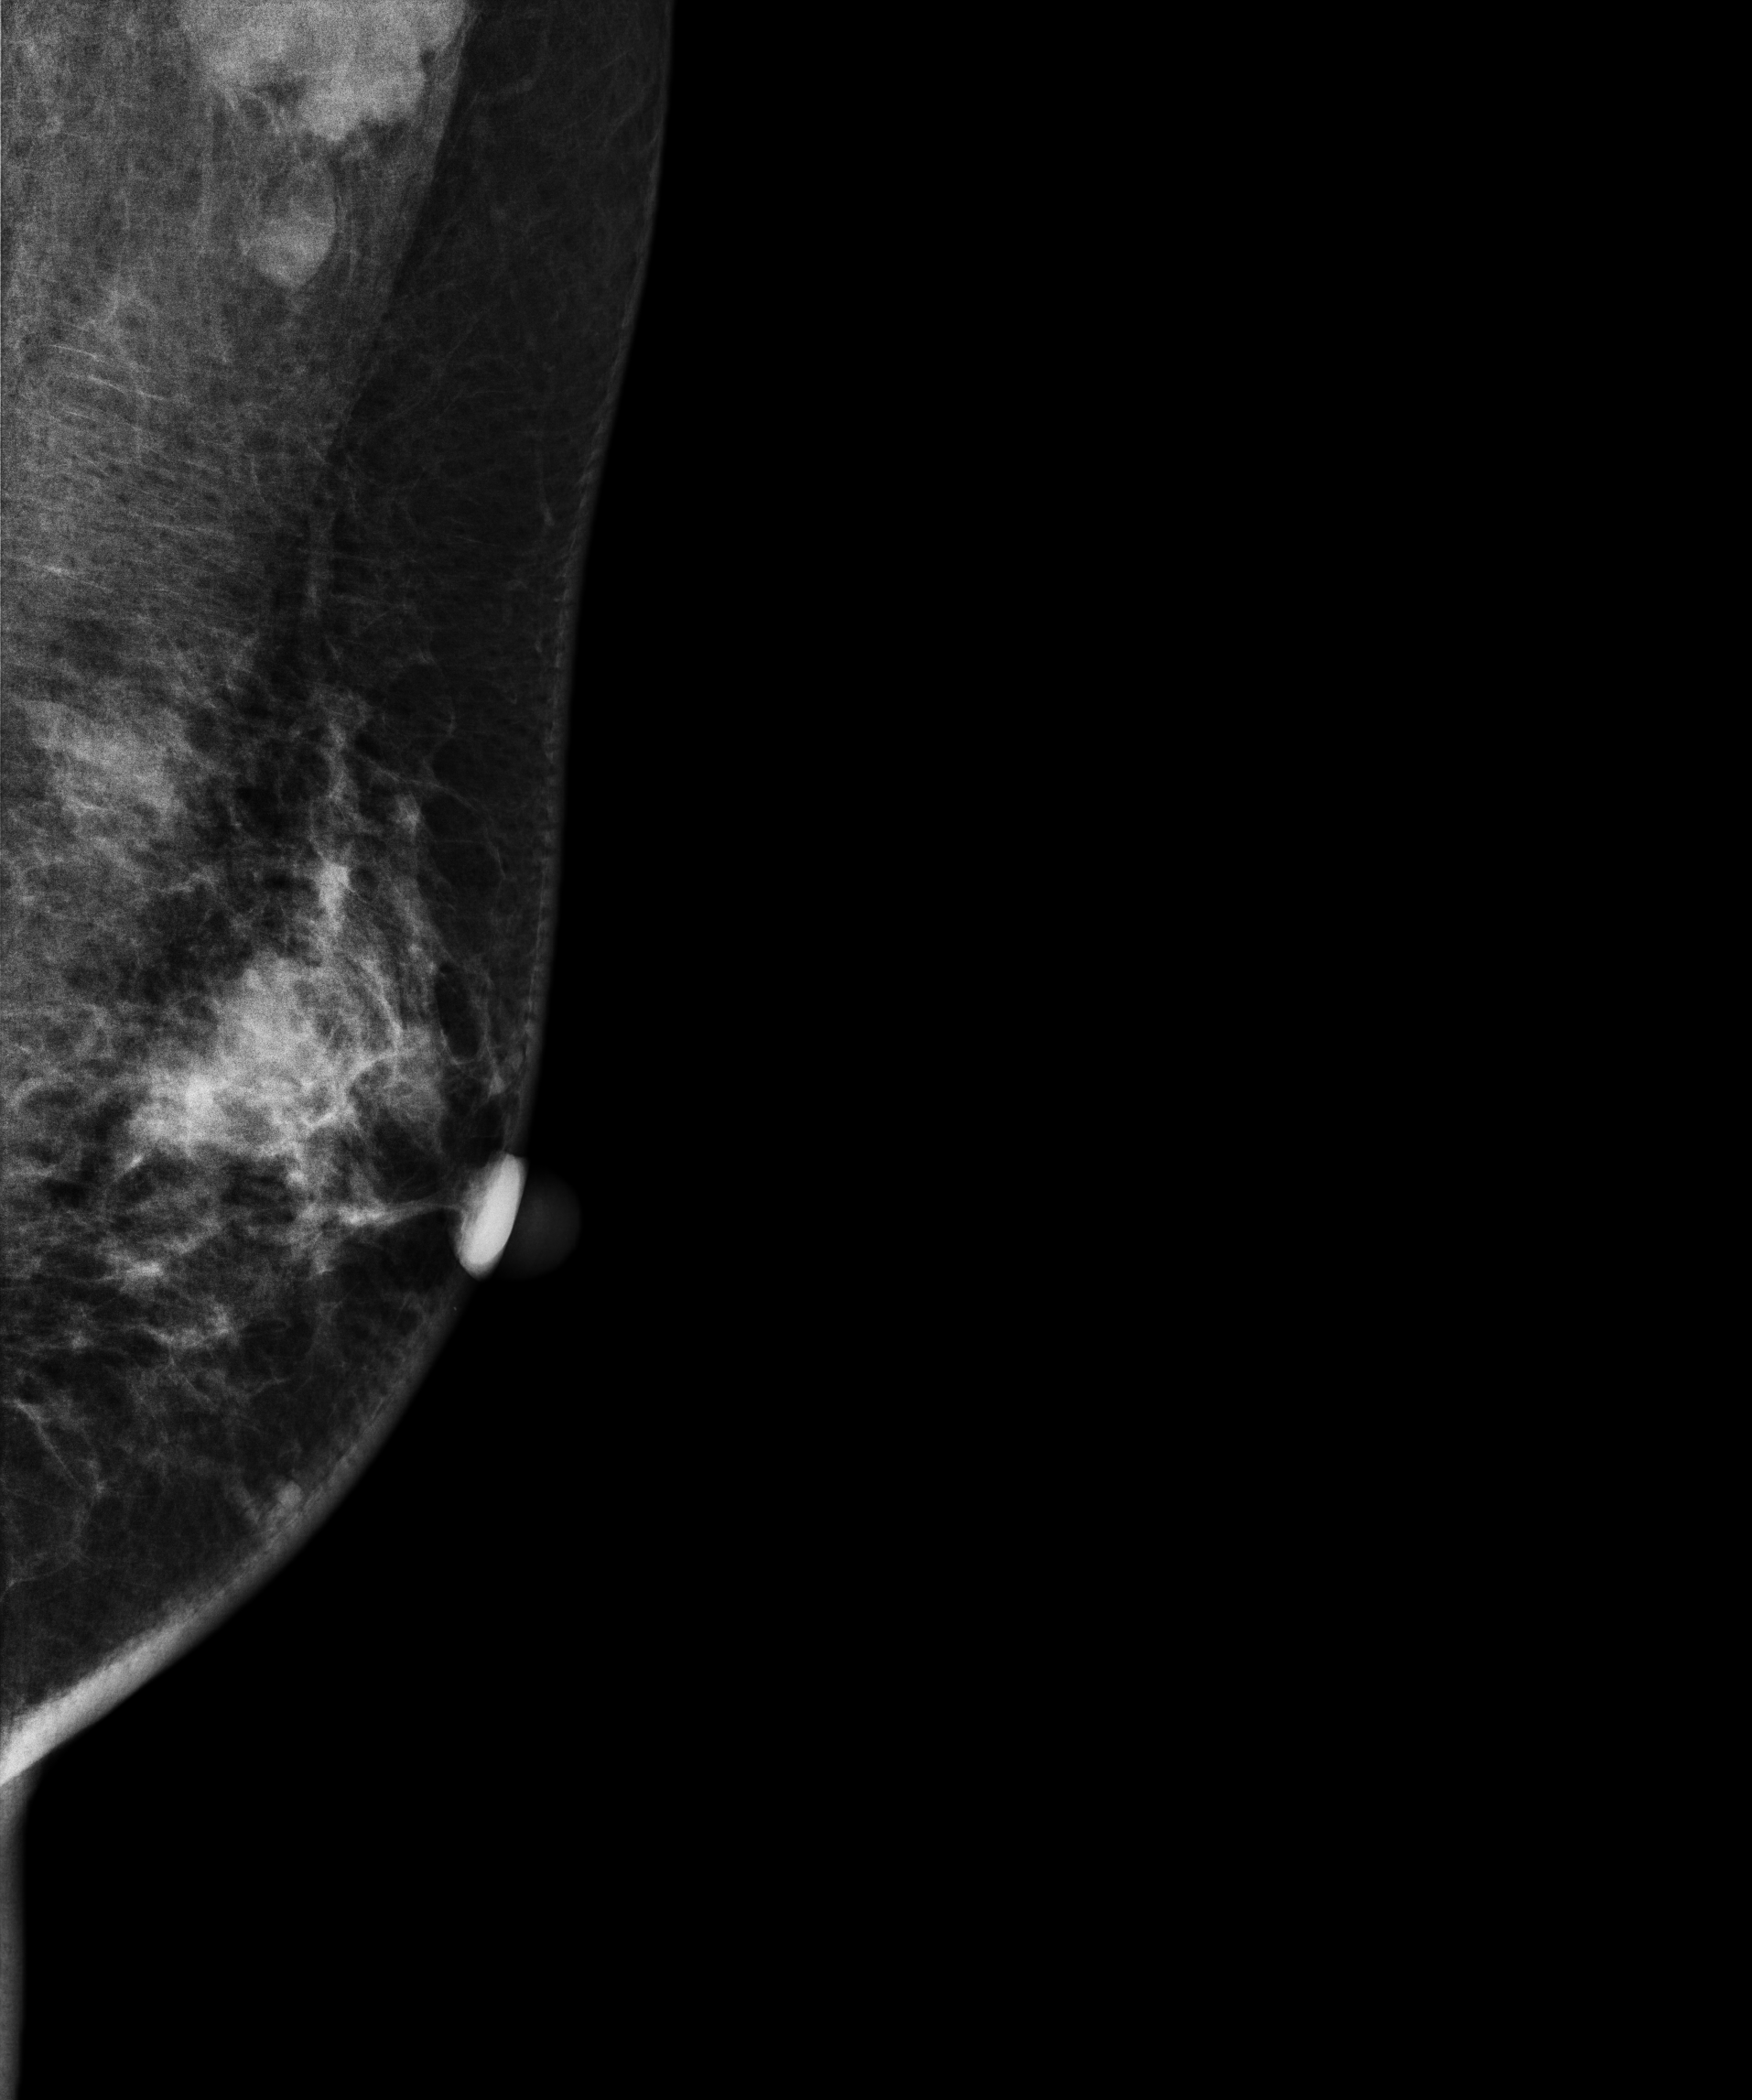
Left-breast mammogram, MLO. 53 y/o patient.
This breast has a mass, pathology-confirmed malignant. Molecular subtype: luminal B.